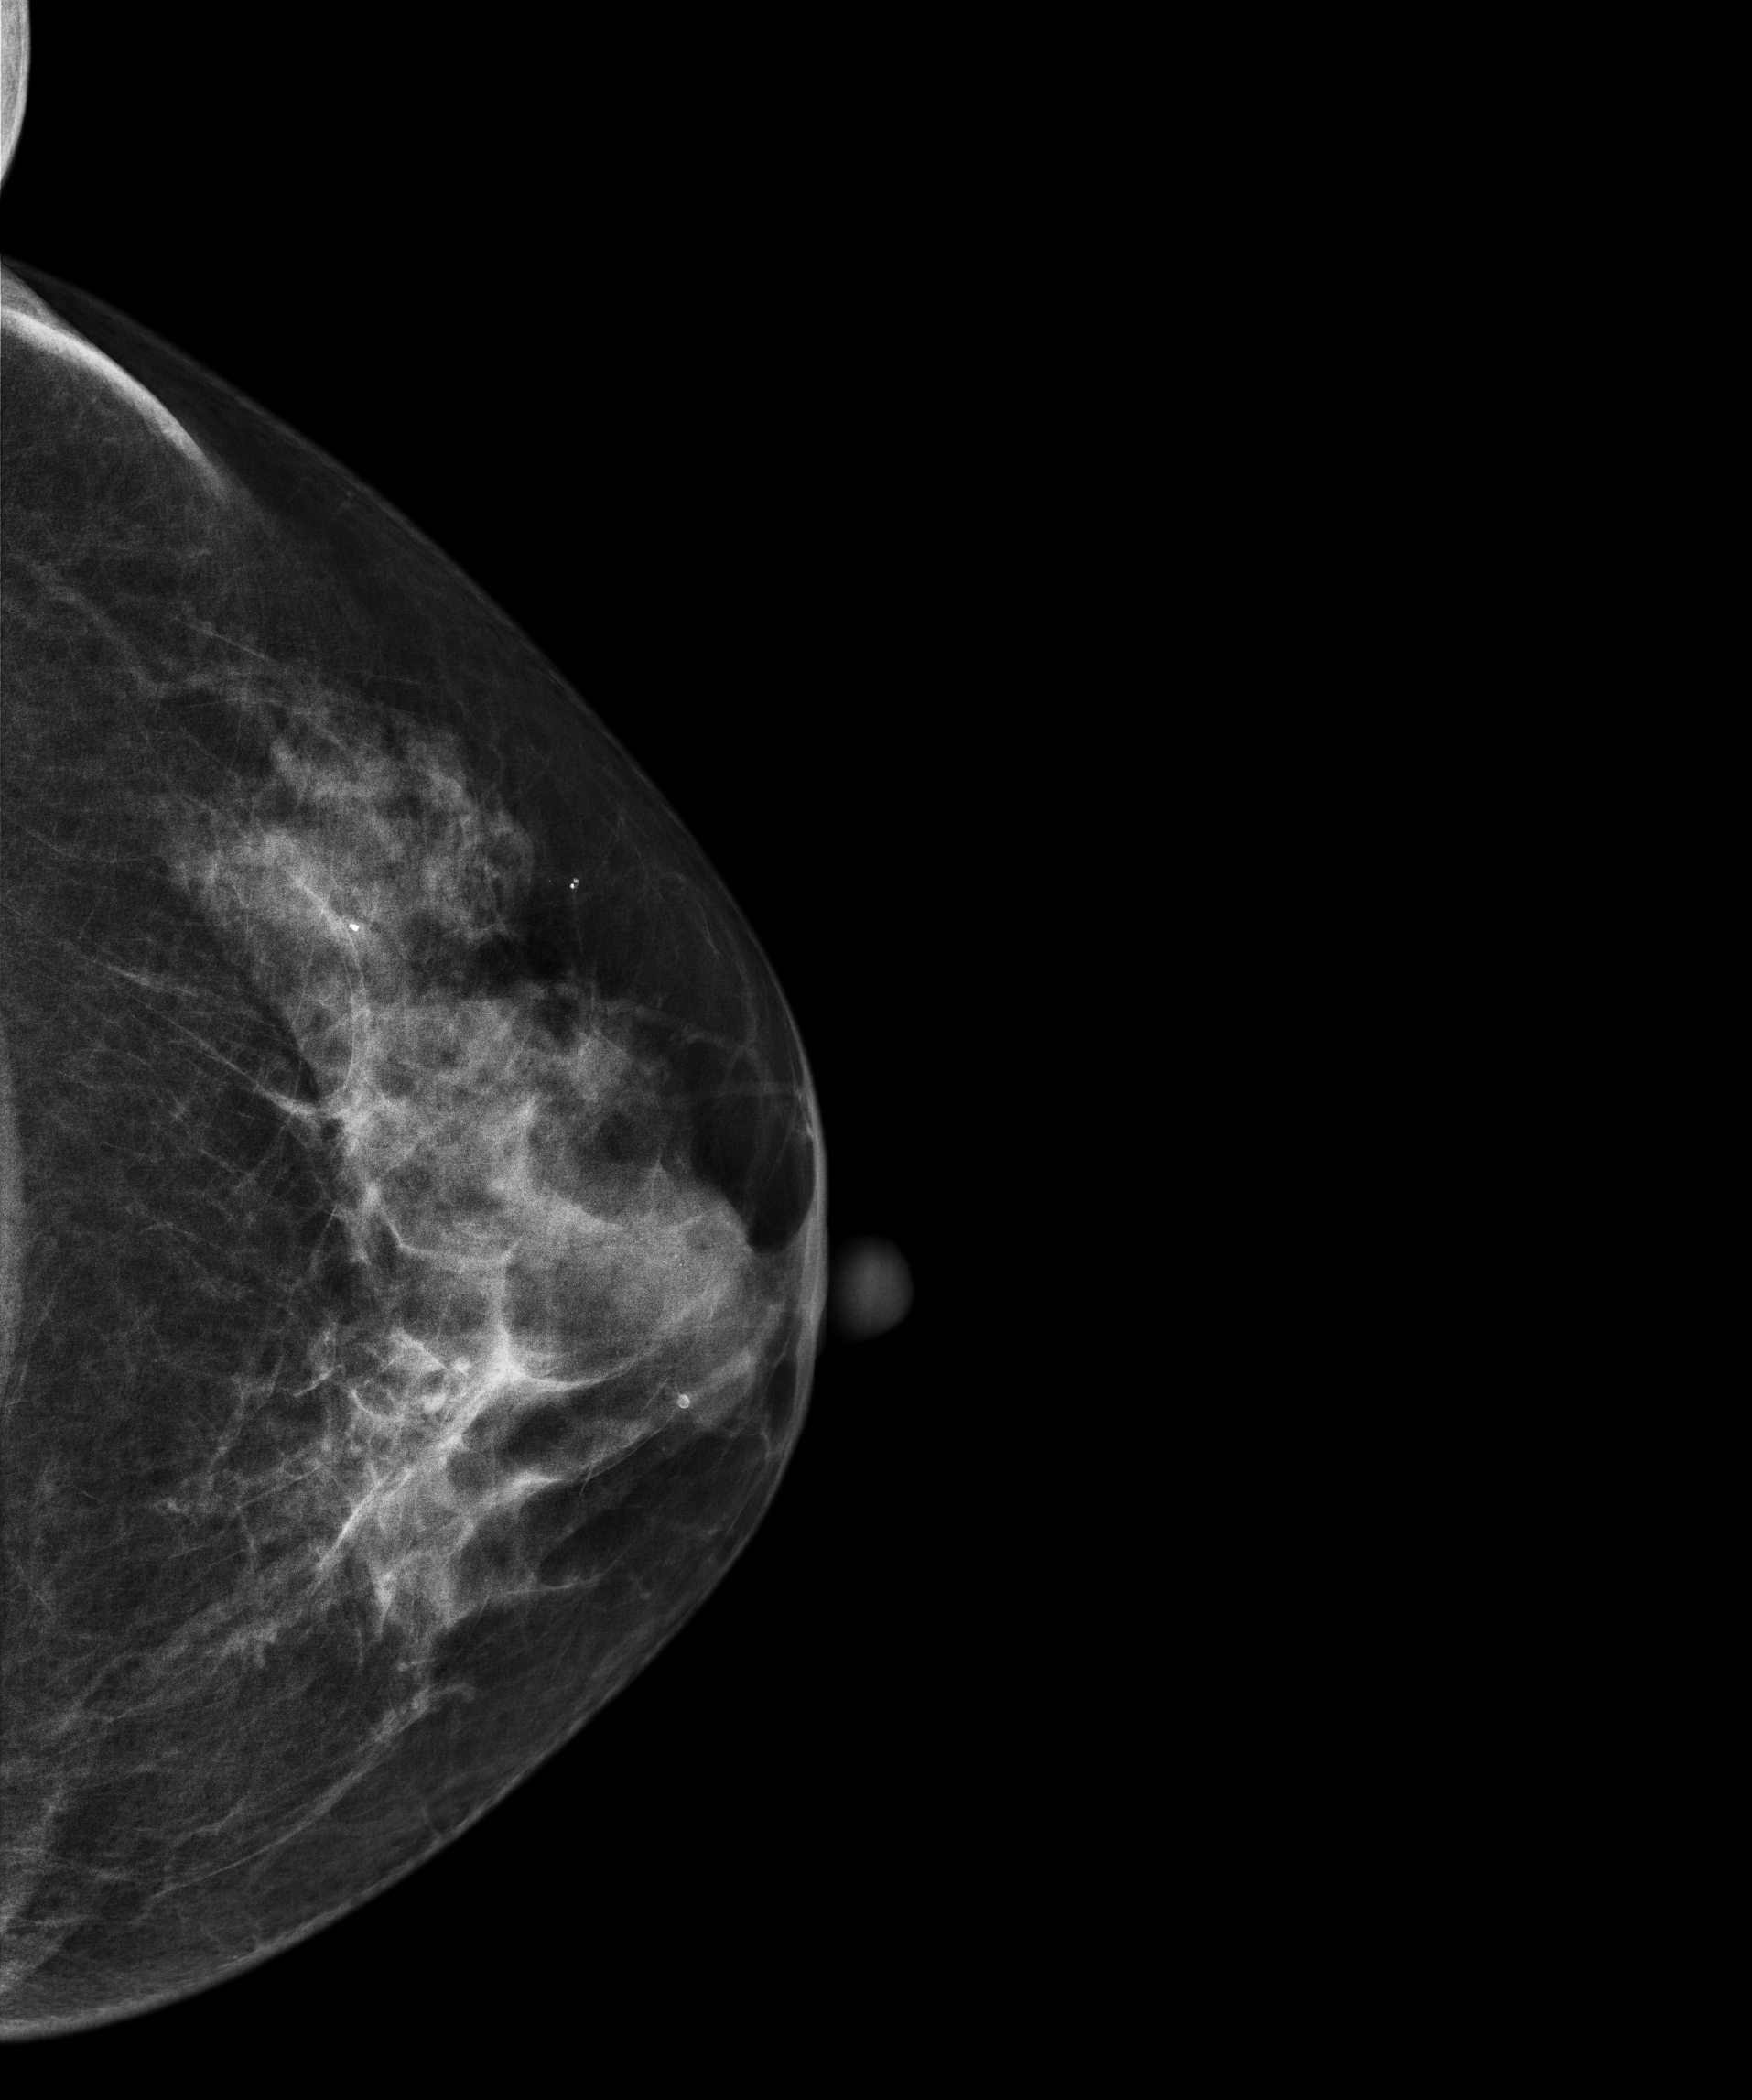
Cranio-caudal mammogram of the left breast. Patient age 62.
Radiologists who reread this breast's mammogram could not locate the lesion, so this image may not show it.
This breast has a mass and calcifications, pathology-confirmed malignant.